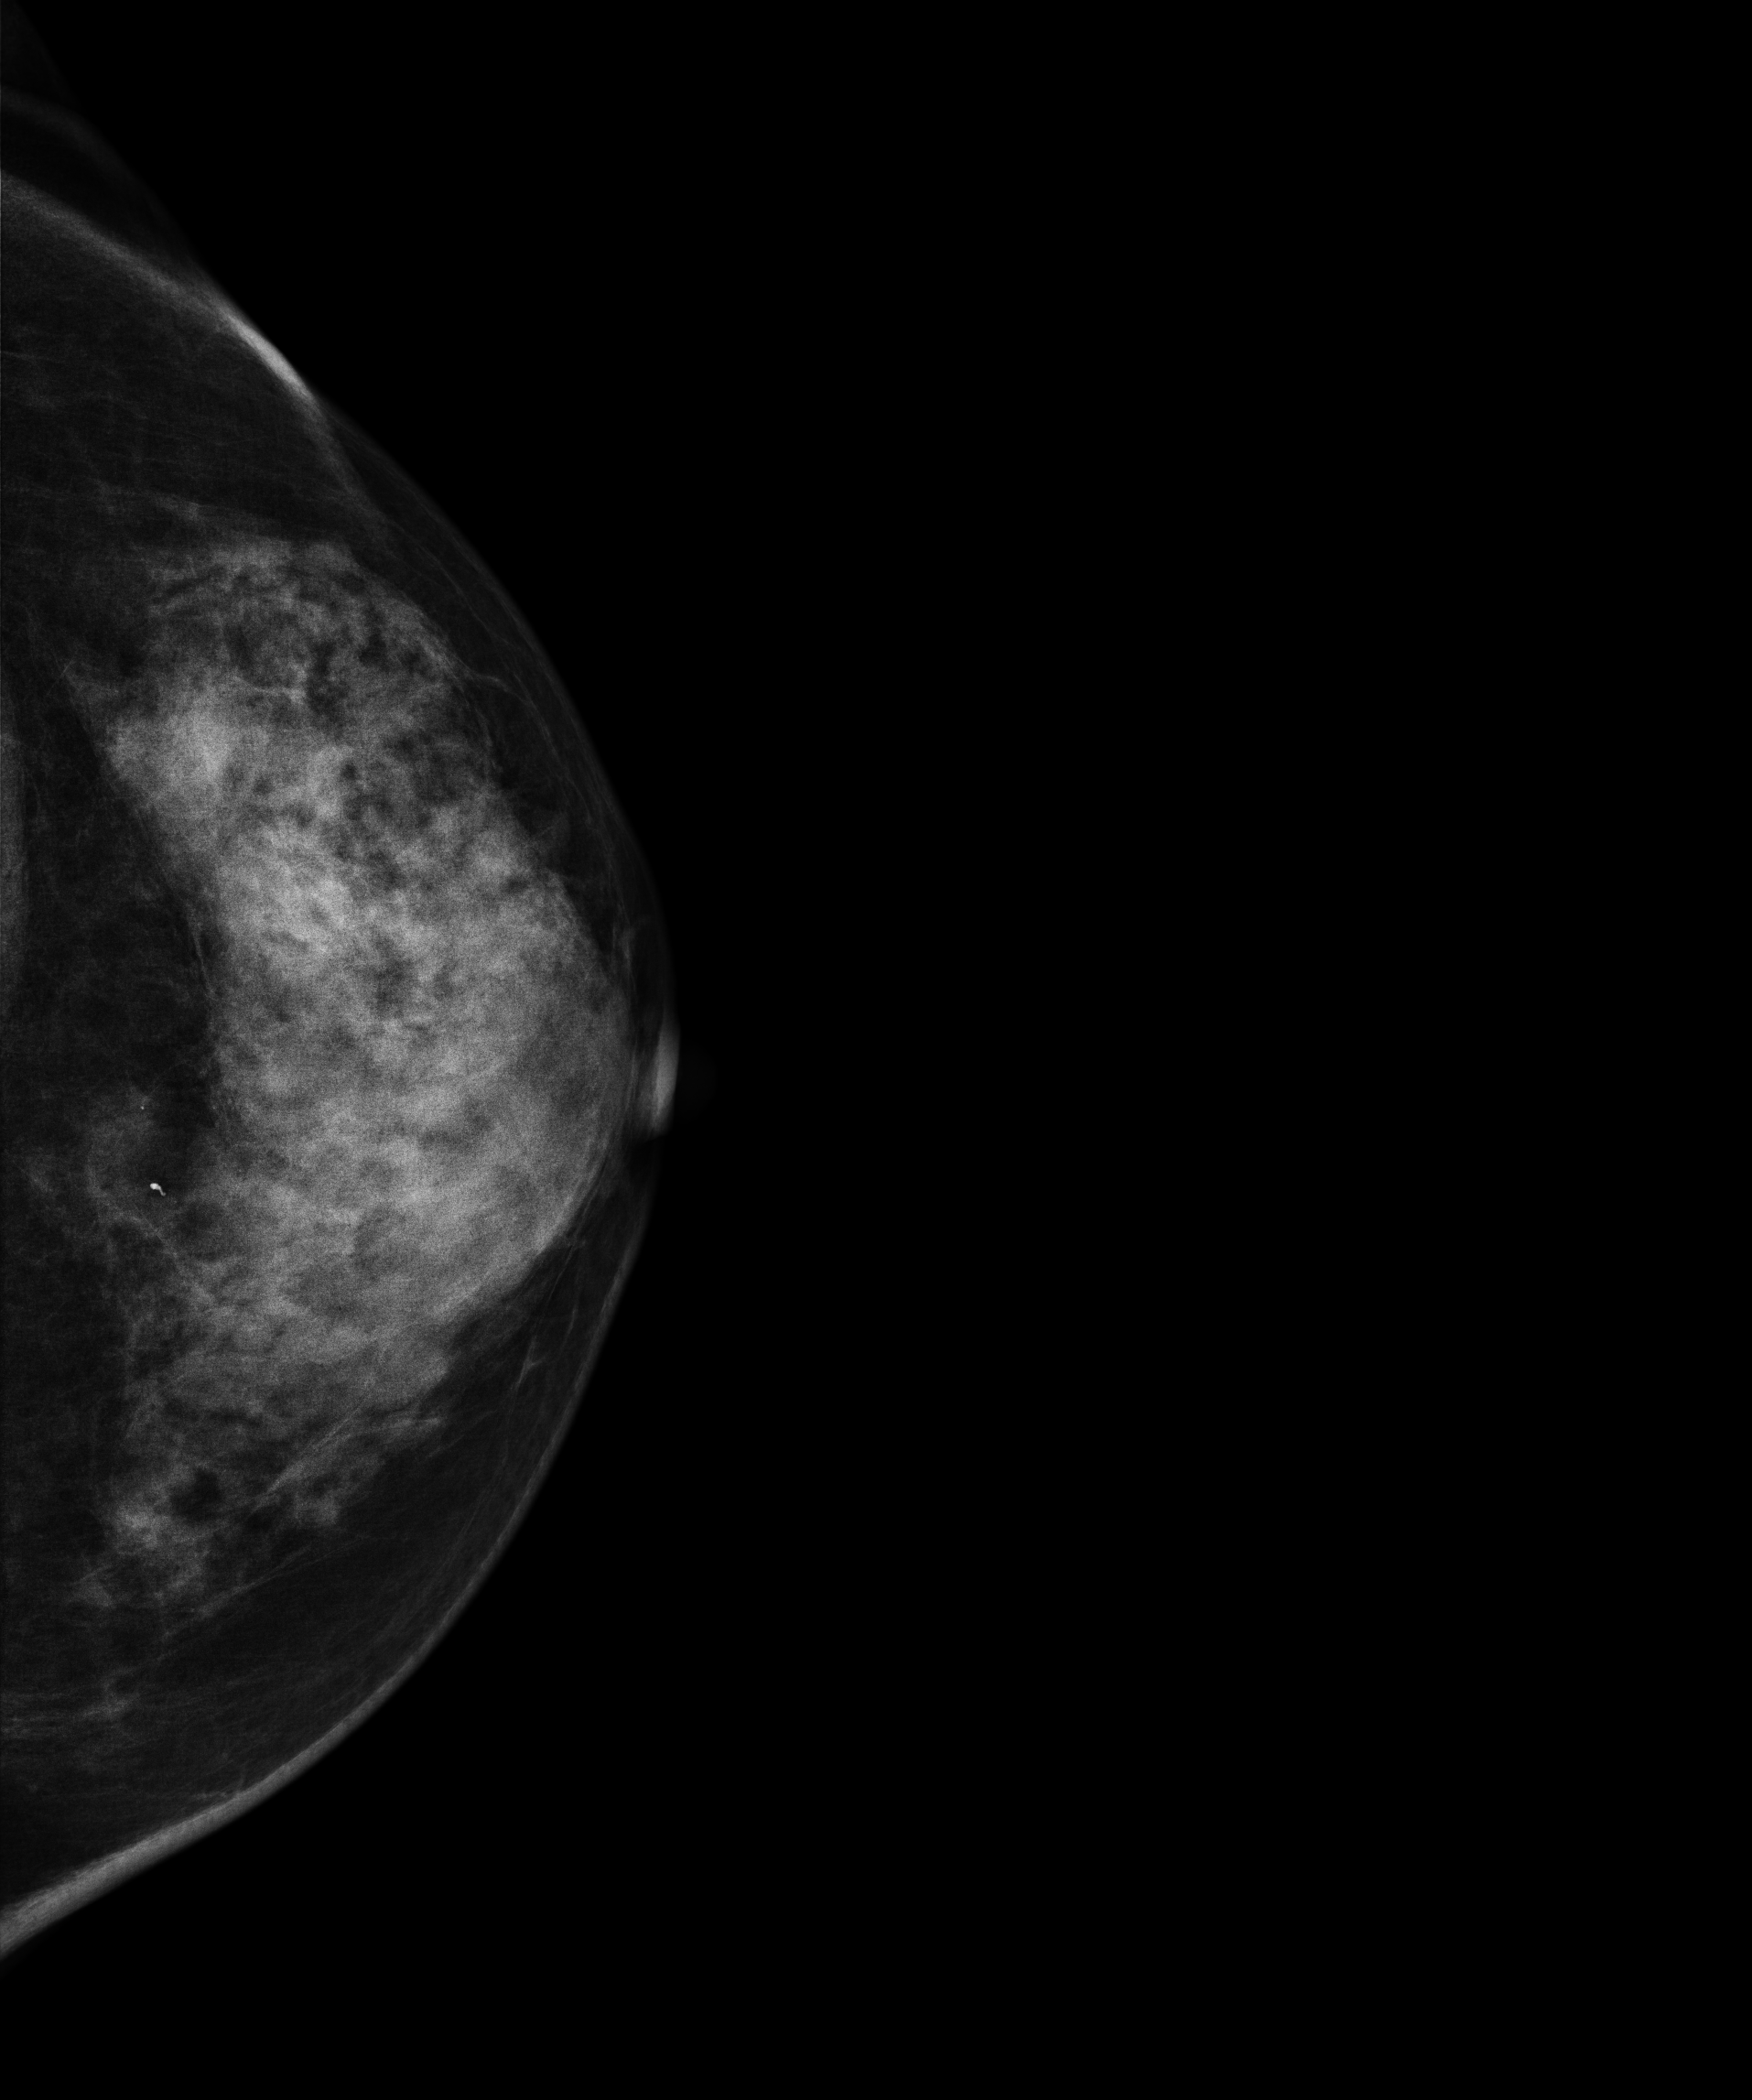
Digital mammography. Left breast, cranio-caudal projection. 48 y/o patient.
This breast has a mass, histologically confirmed malignant.